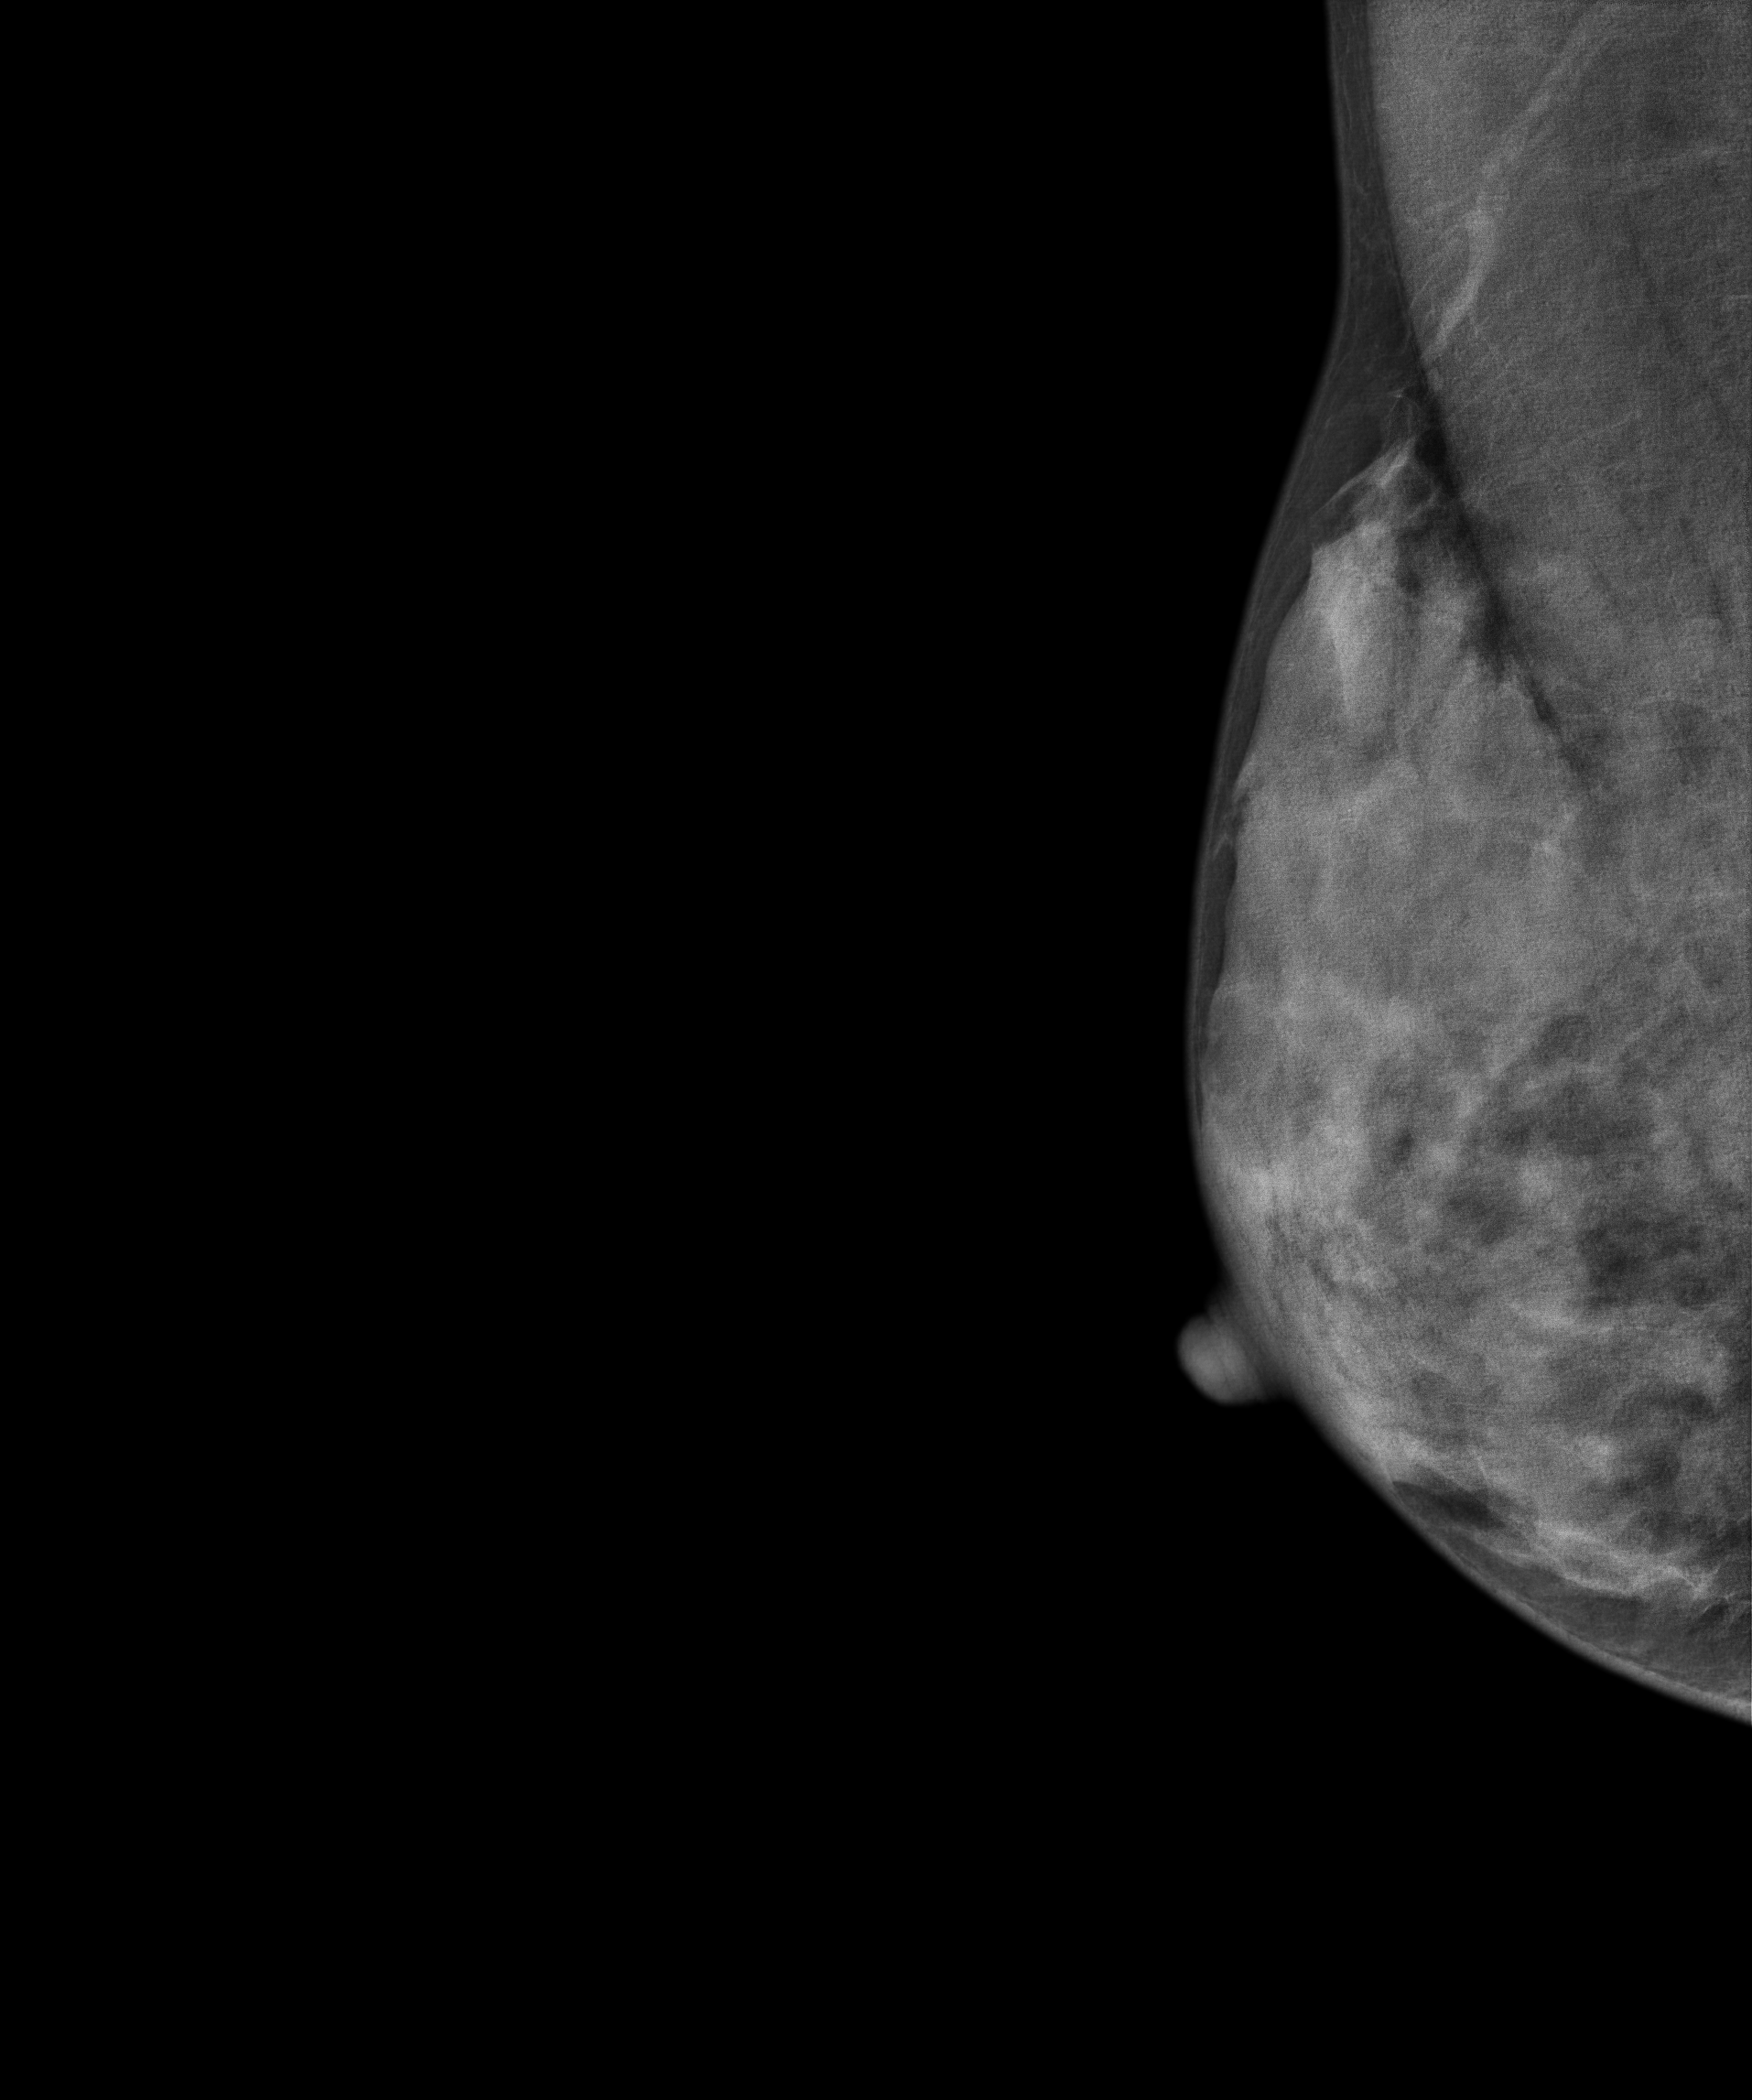
Right-breast mammogram, MLO. 32-year-old patient.
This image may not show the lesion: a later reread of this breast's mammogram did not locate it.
This breast has a mass, biopsy-confirmed benign.